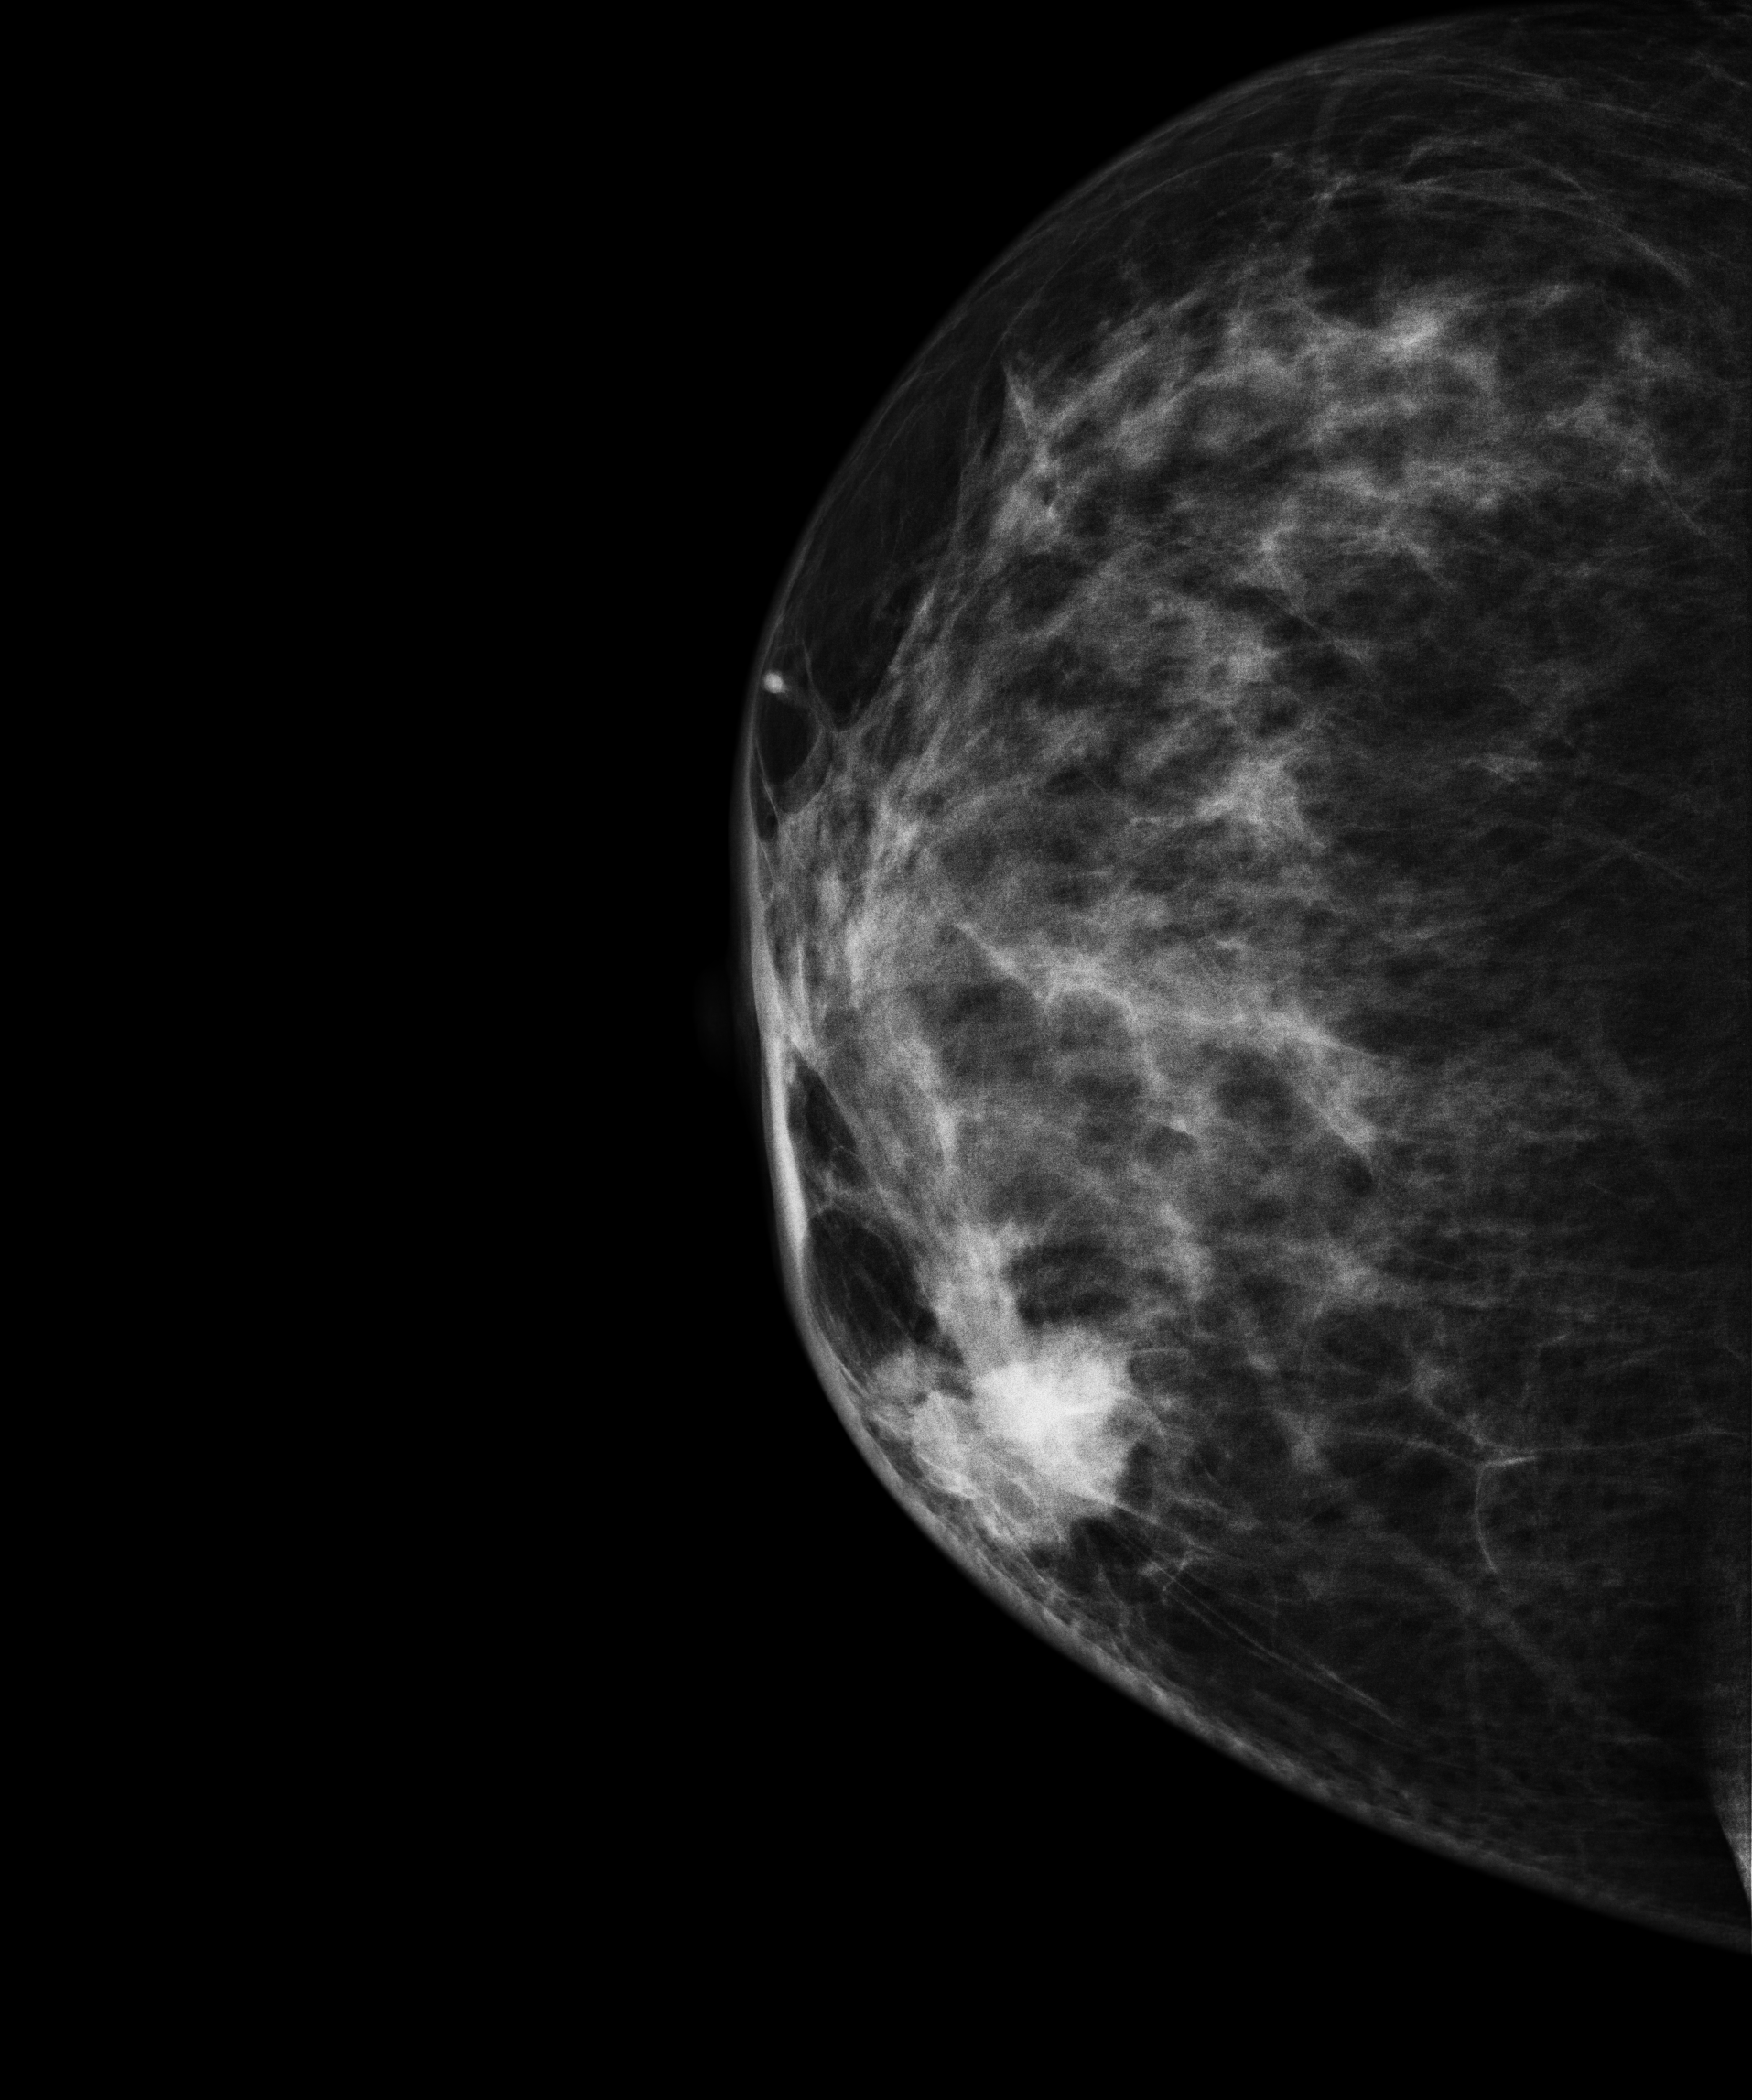
Mammogram, right breast, CC view. Patient age 32.
This breast has a mass, pathology-confirmed malignant.